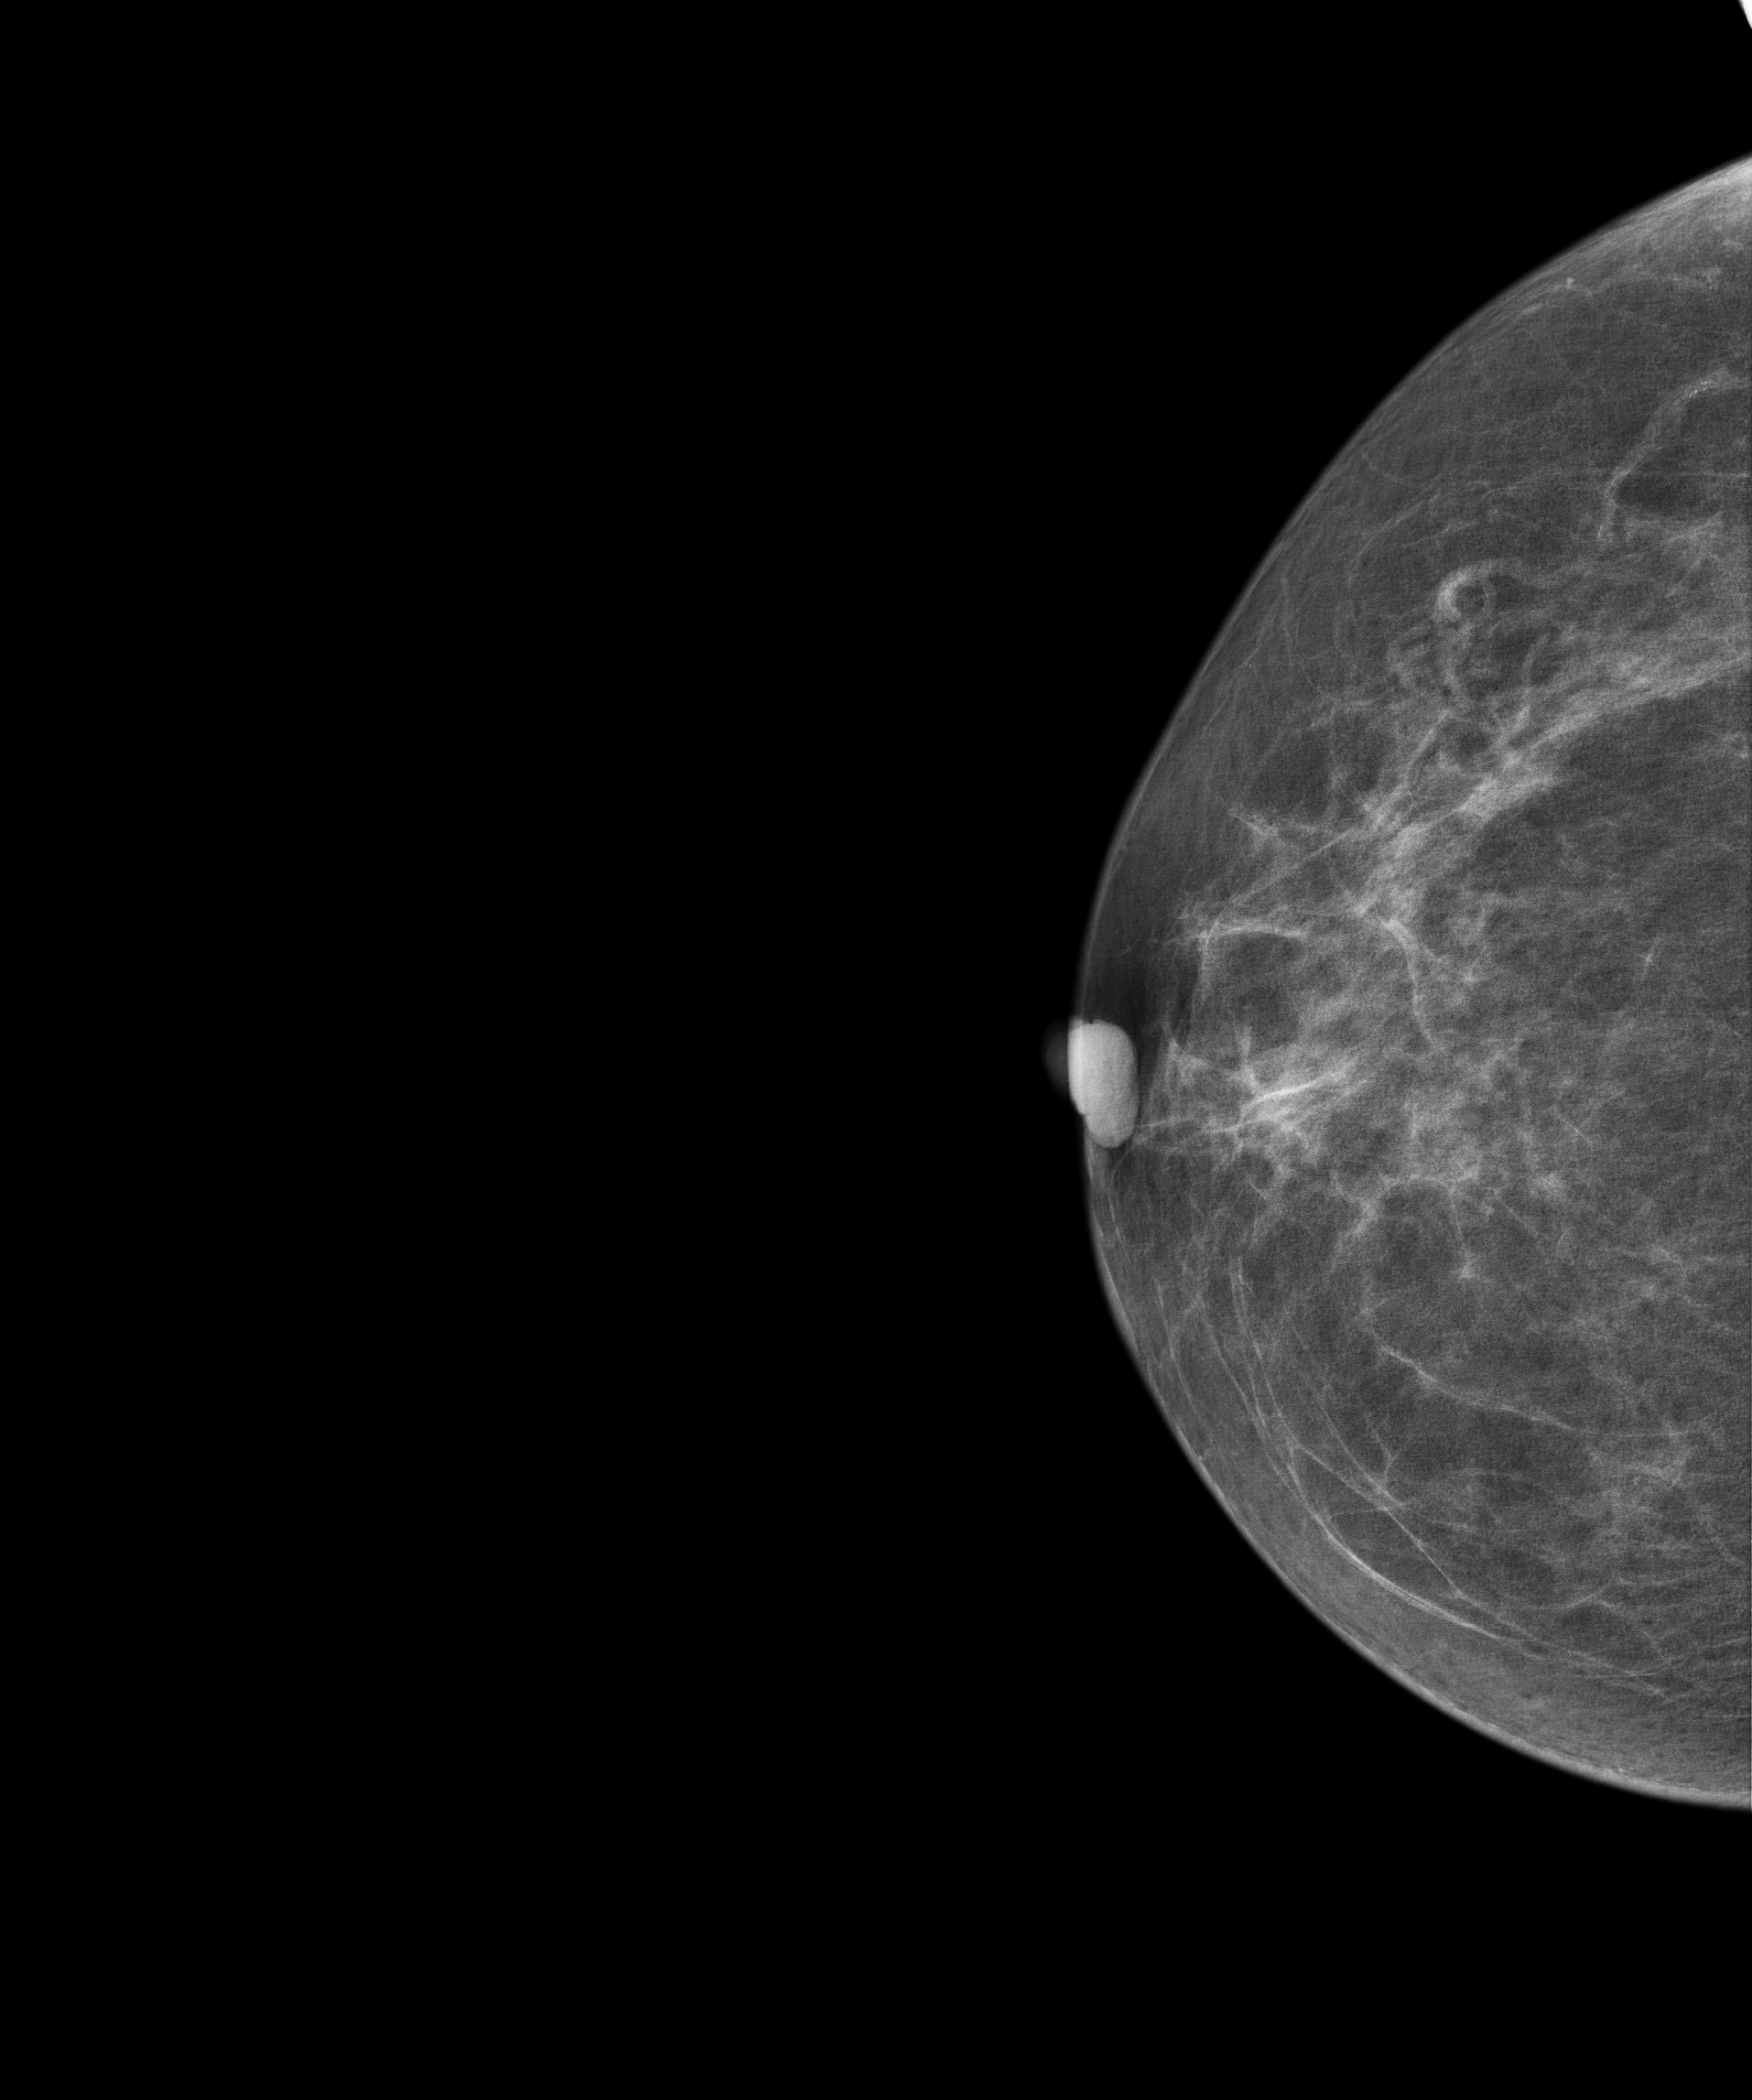
Right-breast mammogram, CC. Patient age 58.
Contralateral breast — no documented abnormality on this side.